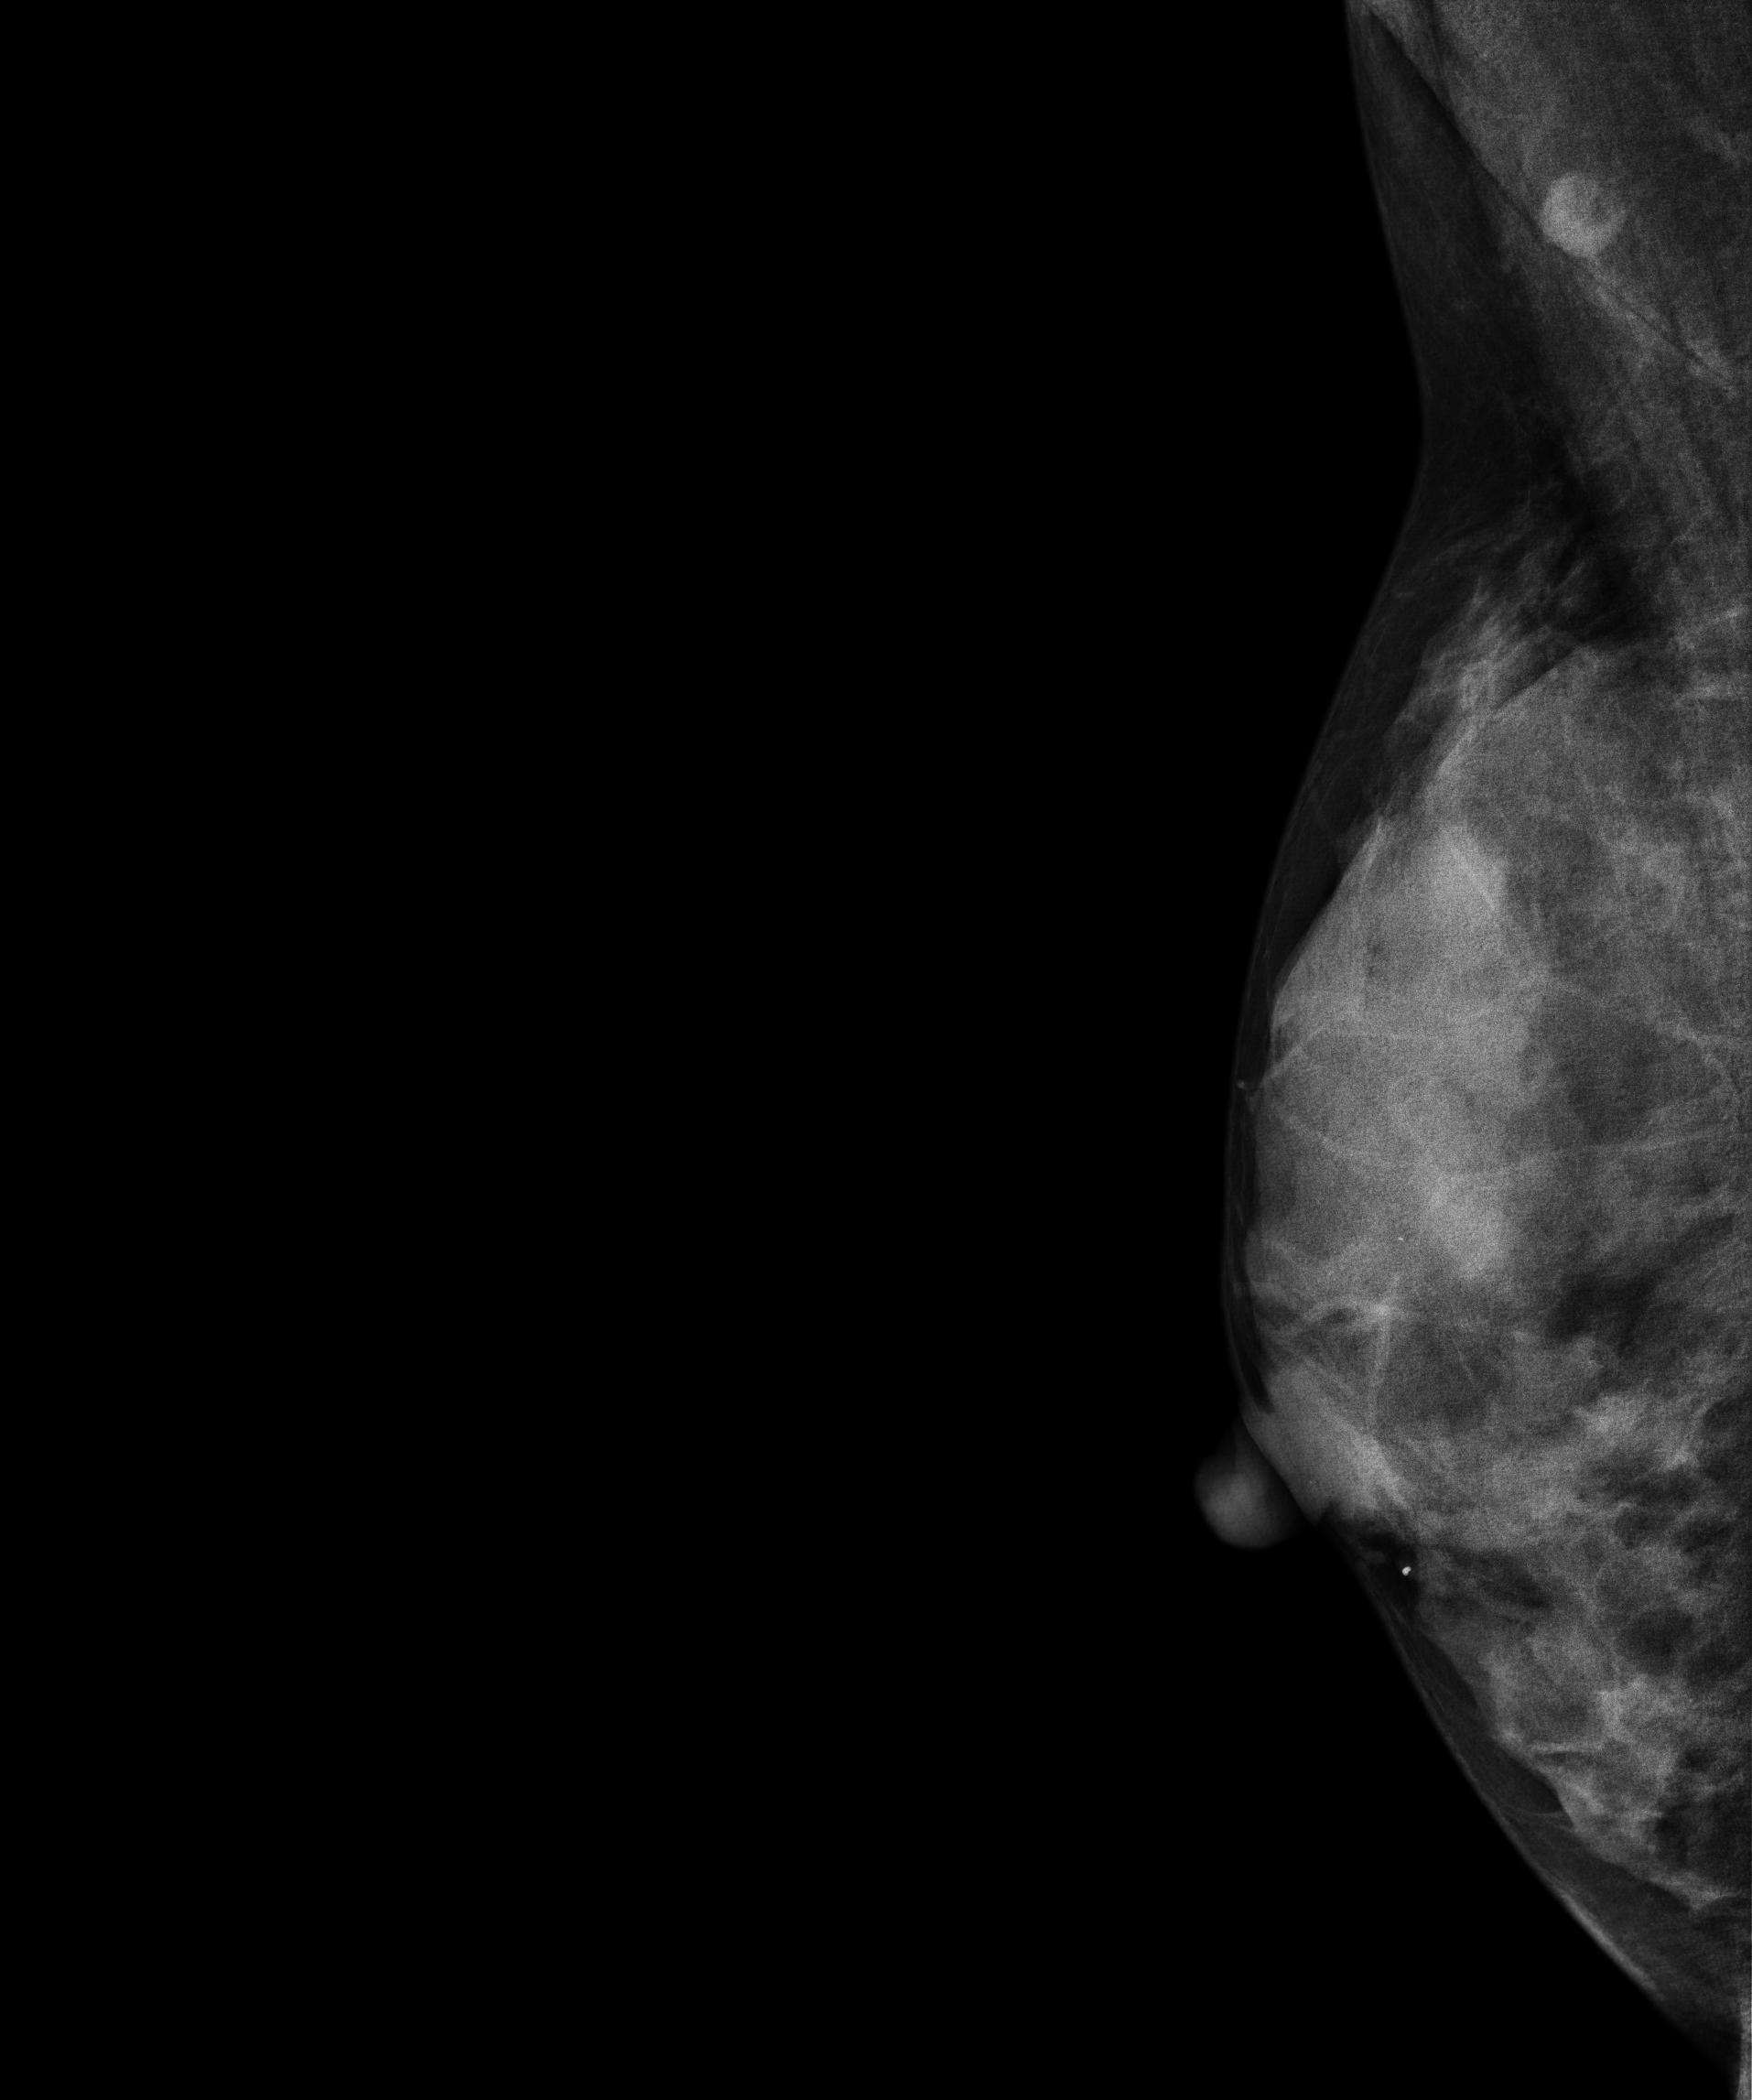
Mammogram, right breast, medio-lateral oblique view. 48-year-old patient.
Contralateral breast — no documented abnormality on this side.